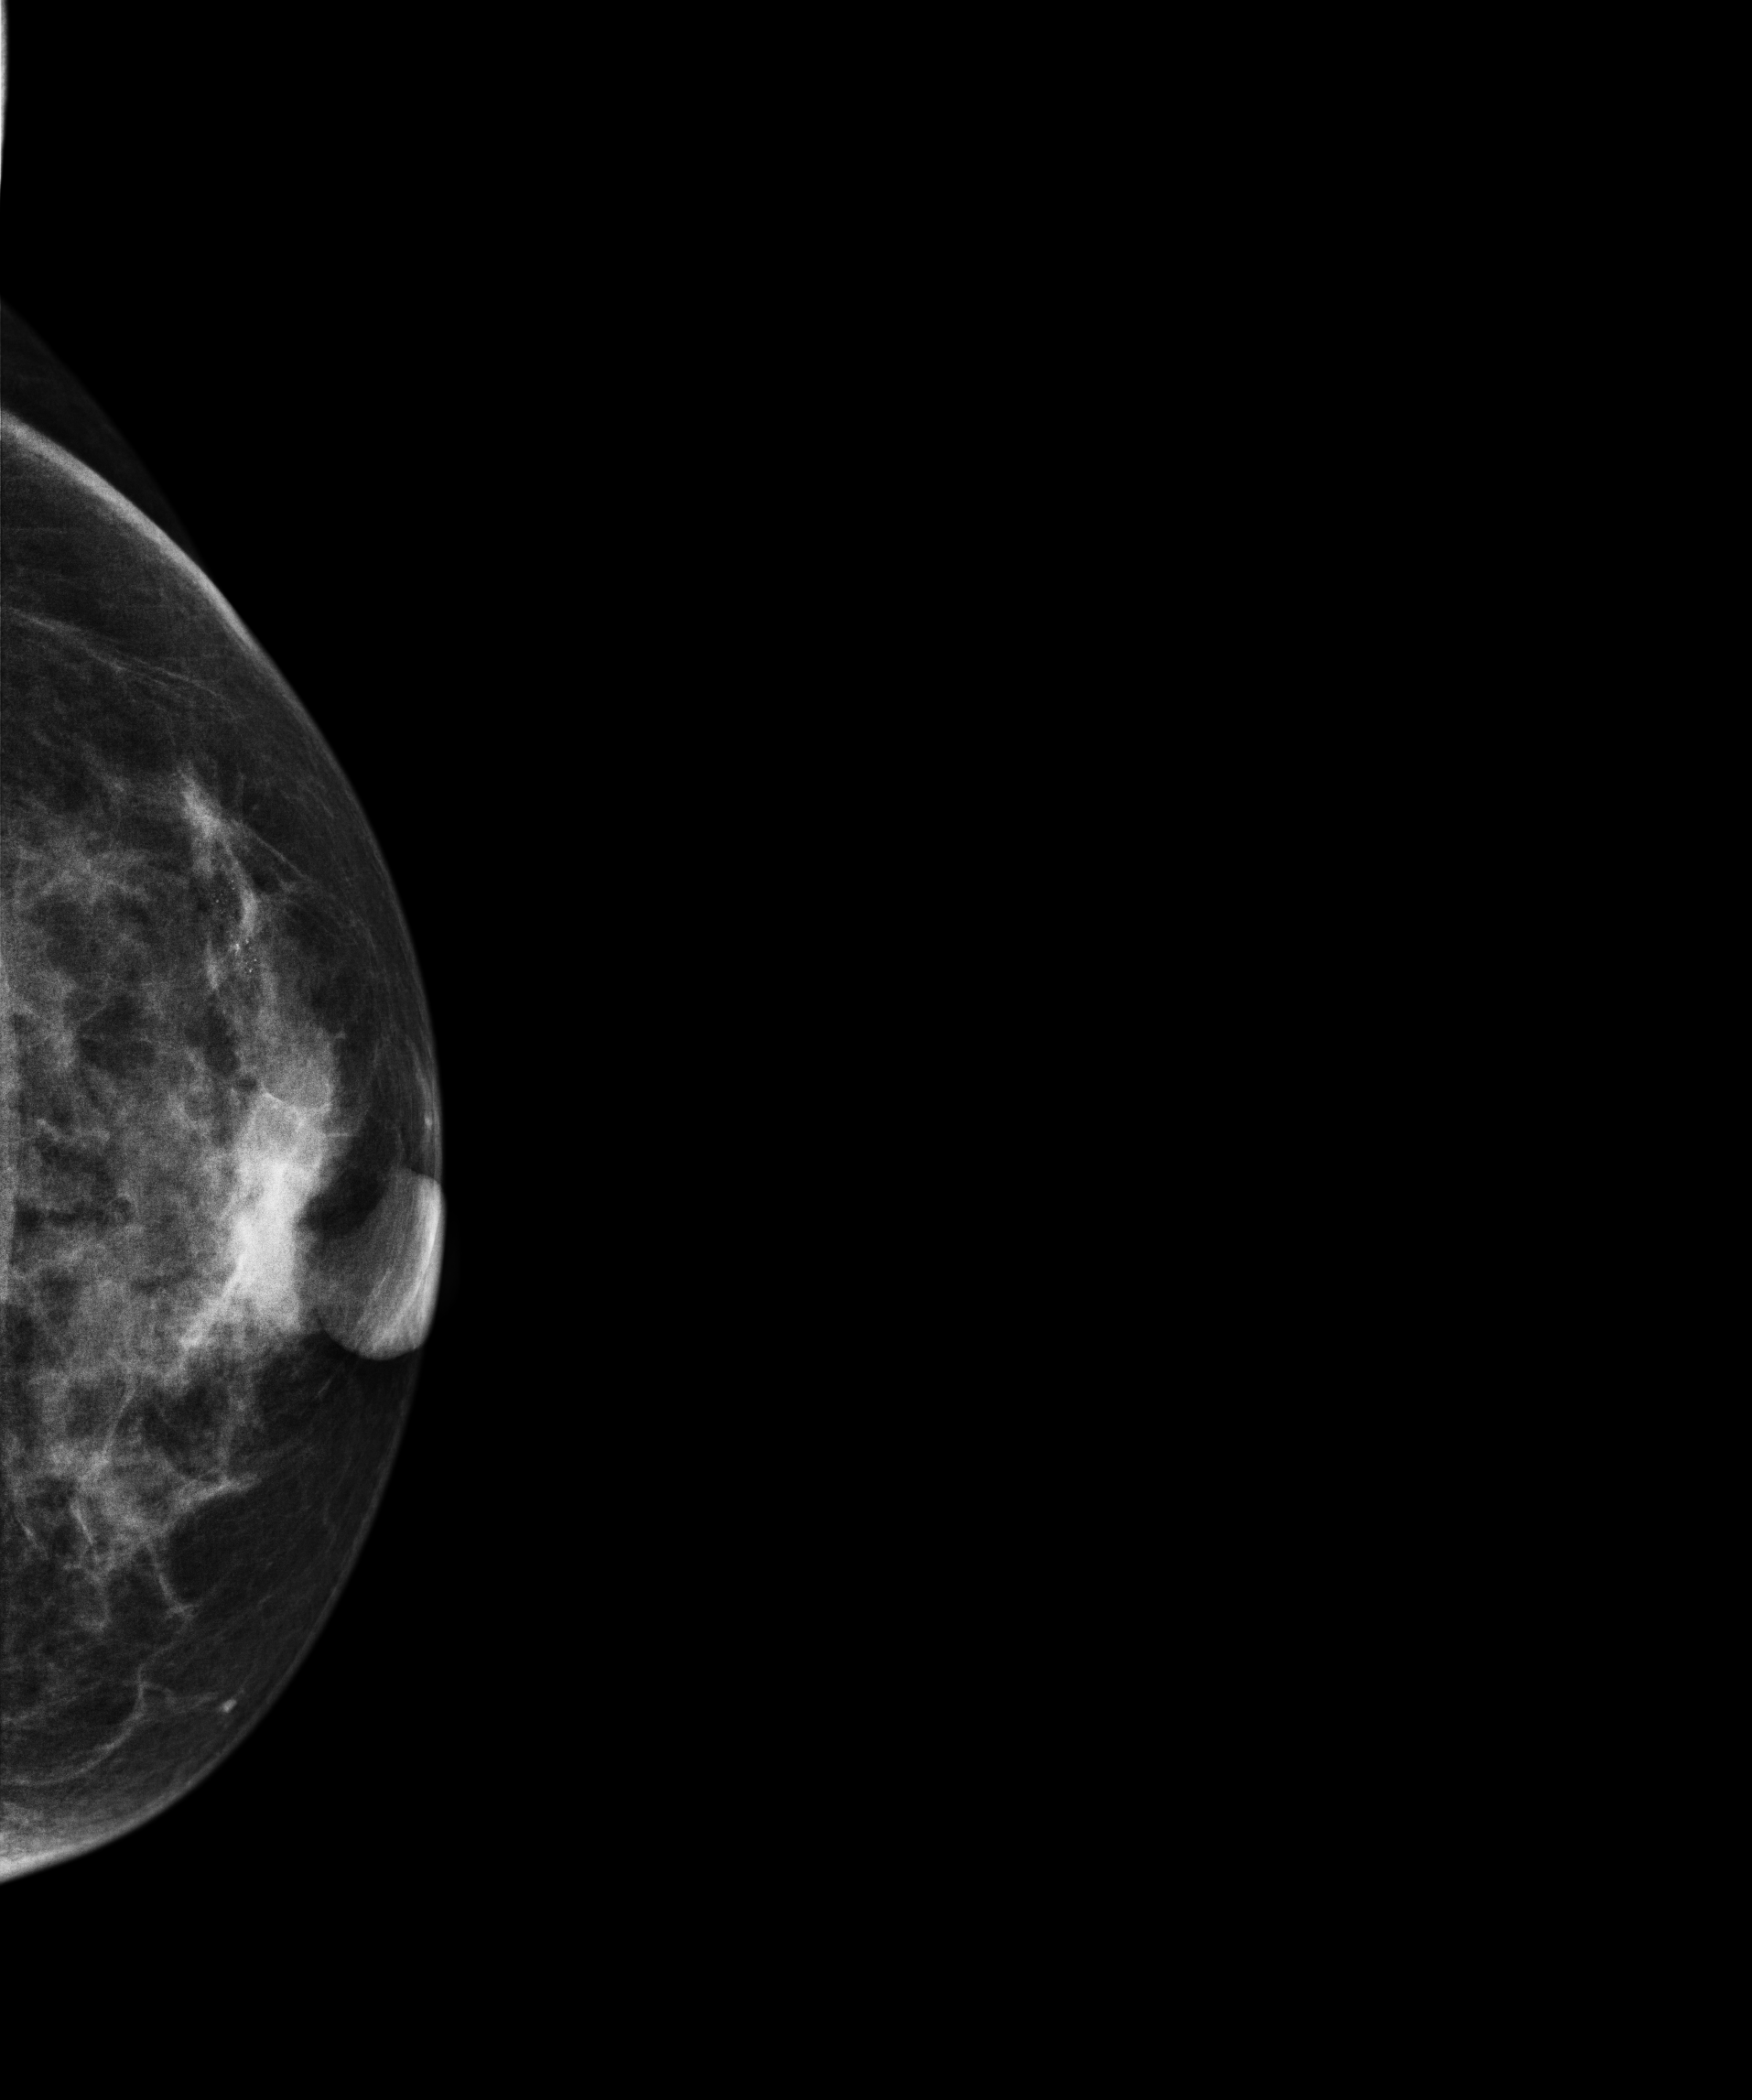
Mammogram, left breast, cranio-caudal view. Patient age 43.
This breast has calcifications, biopsy-confirmed benign.